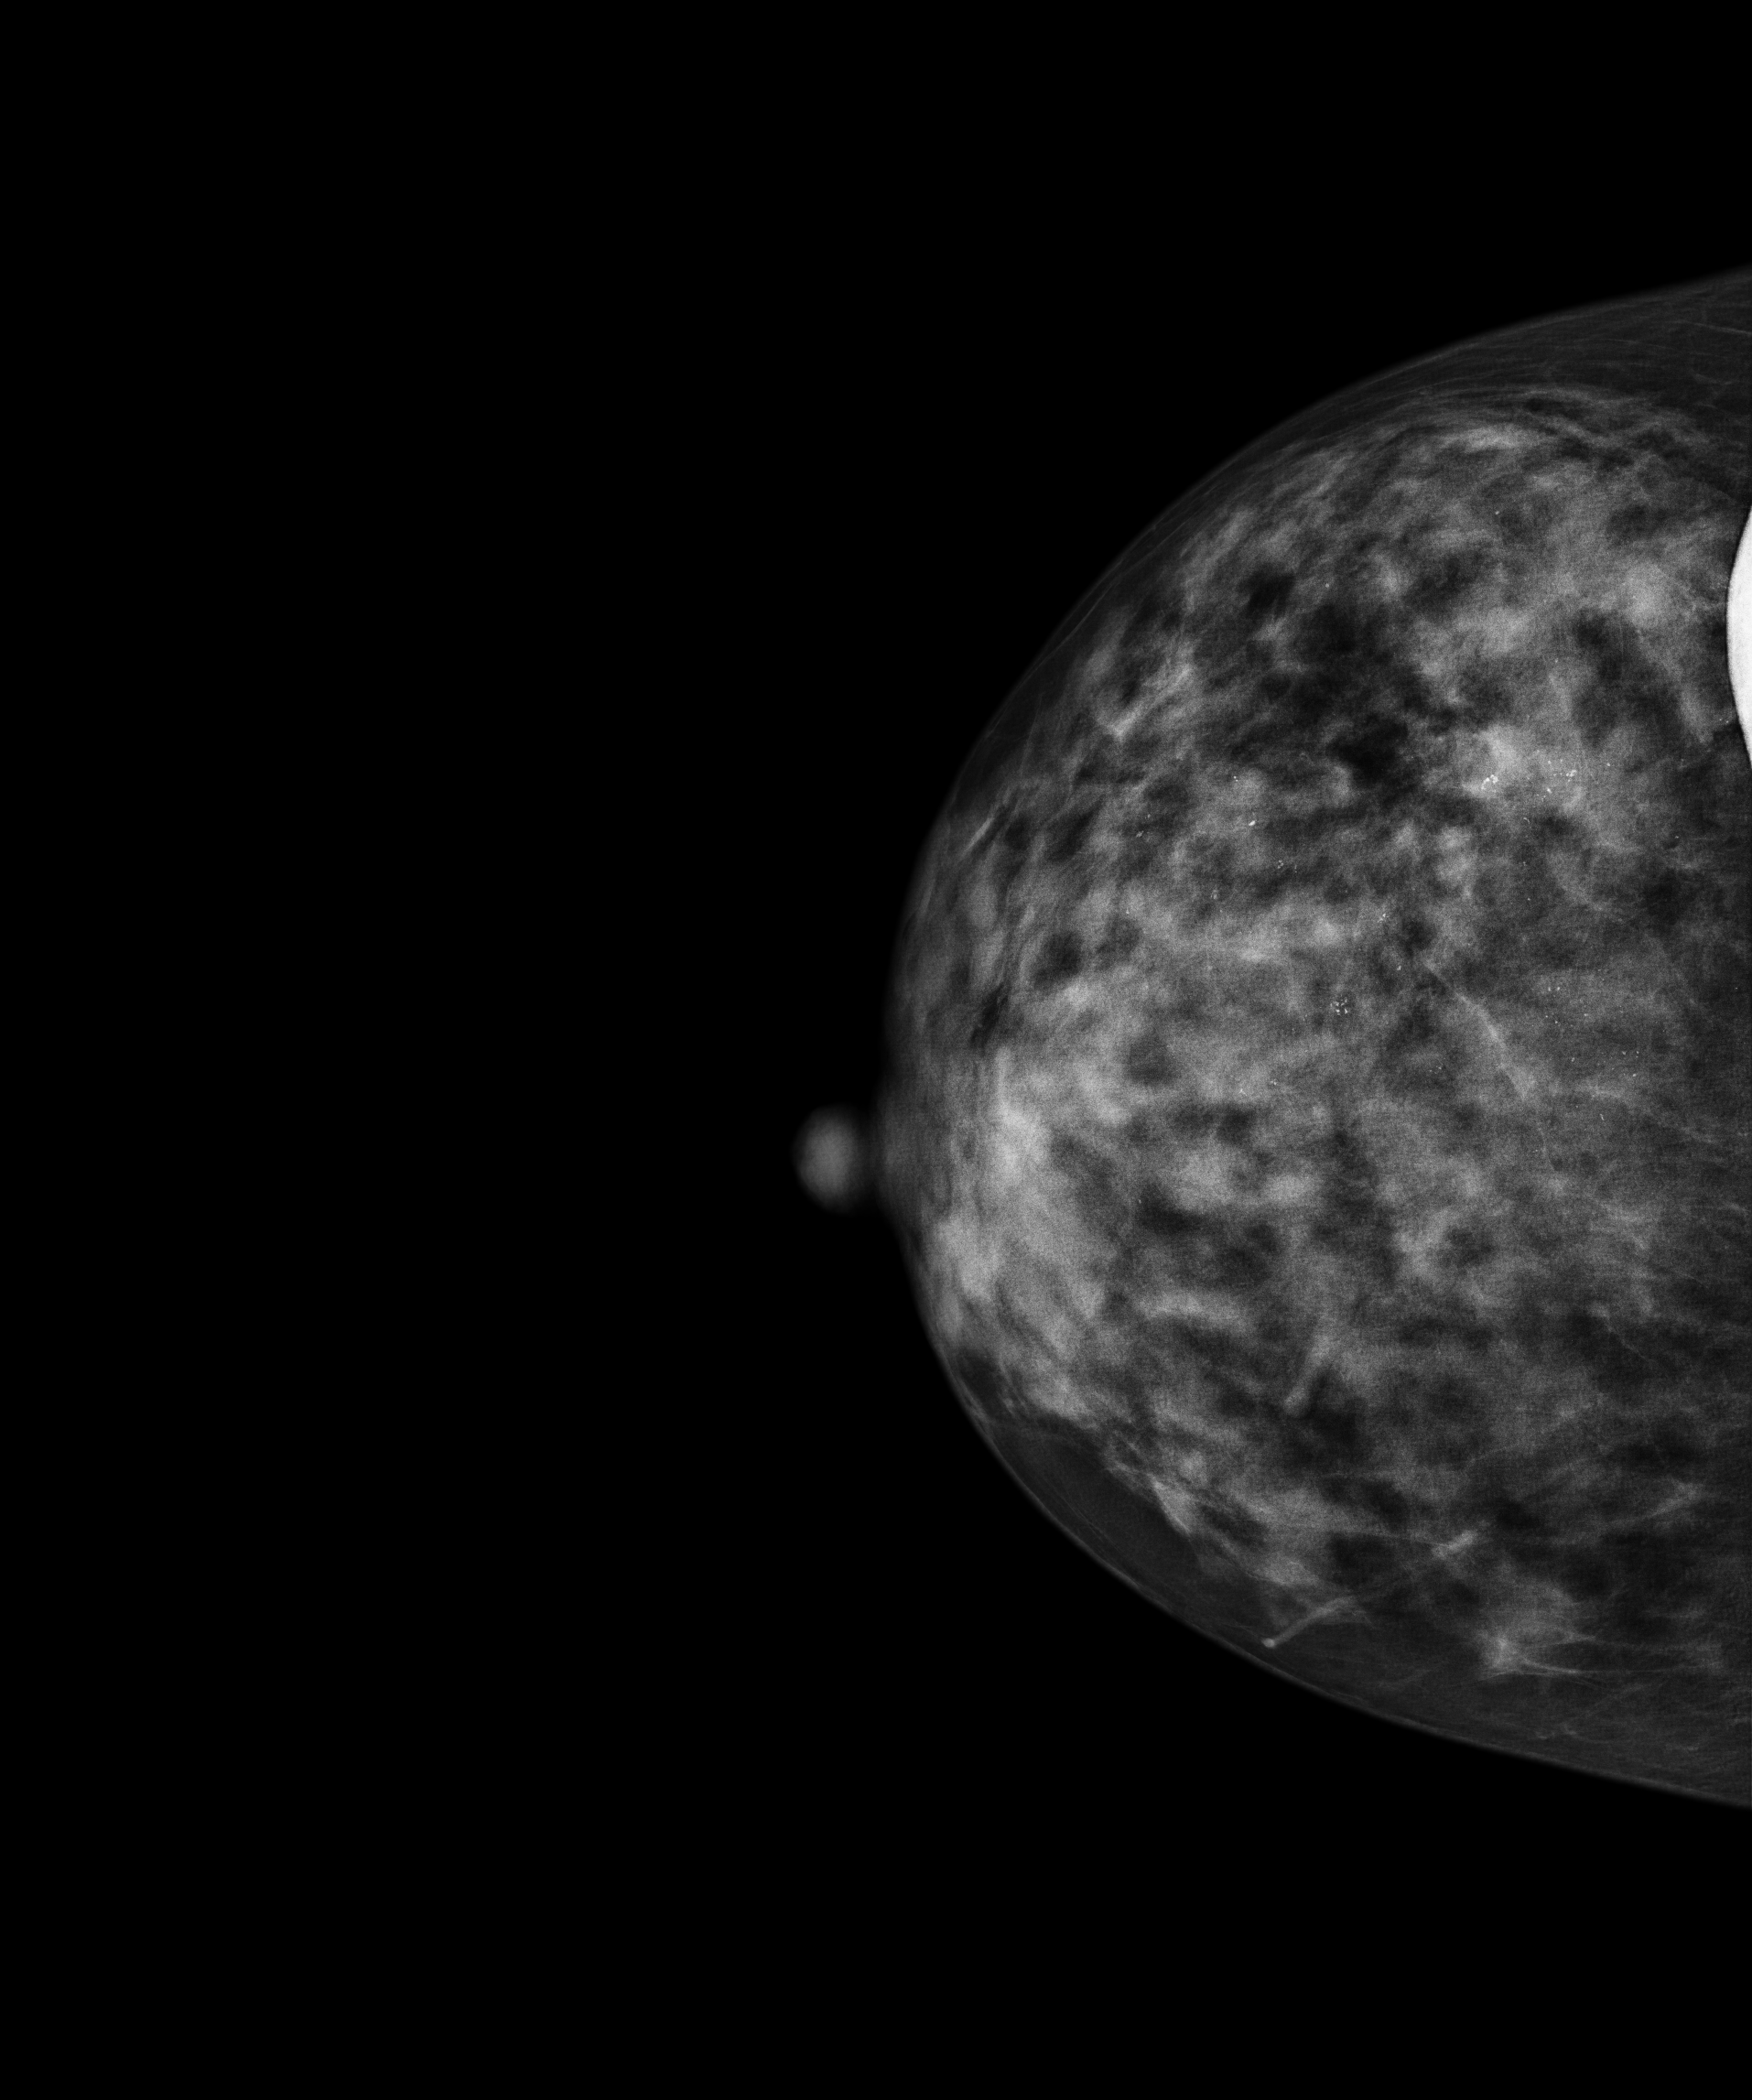
CC mammogram of the right breast. 38-year-old patient.
This breast has calcifications, pathology-confirmed malignant. Molecular subtype: HER2-enriched.